Mammogram — left cranio-caudal. 44 y/o patient.
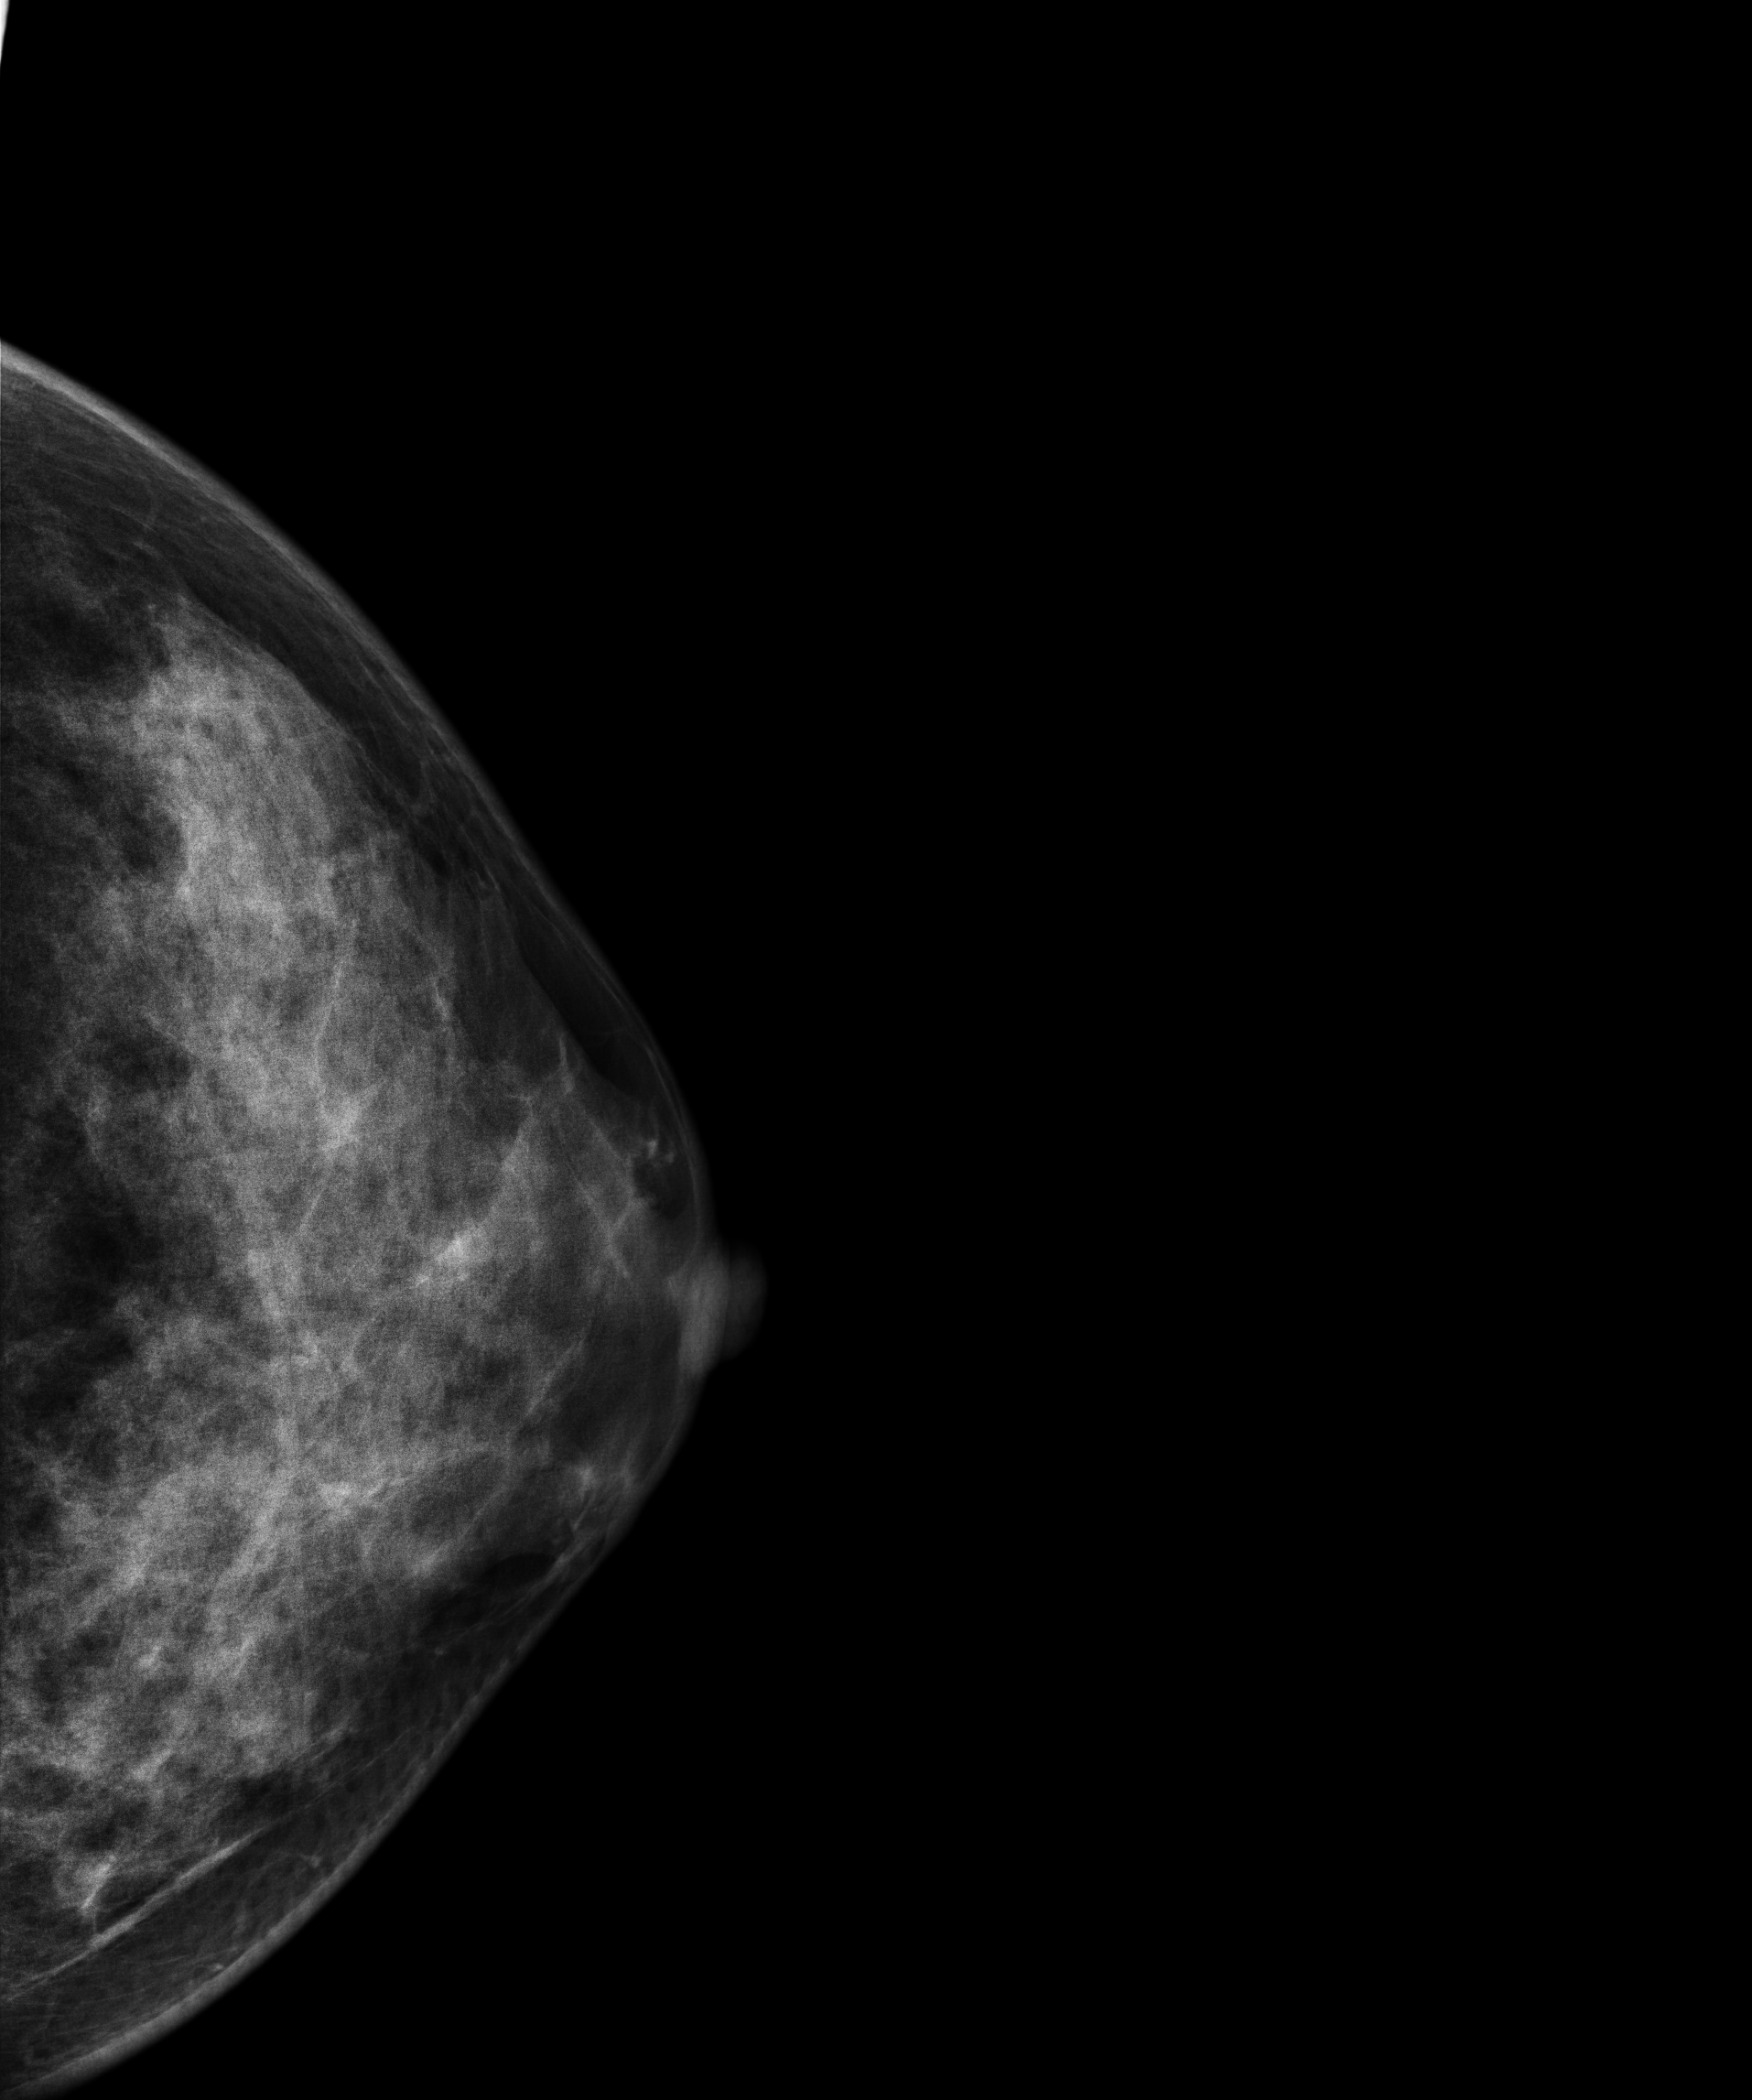
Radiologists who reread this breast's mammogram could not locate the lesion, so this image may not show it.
This breast has a mass, biopsy-confirmed benign.